Mammogram, left breast, cranio-caudal view. 48-year-old patient.
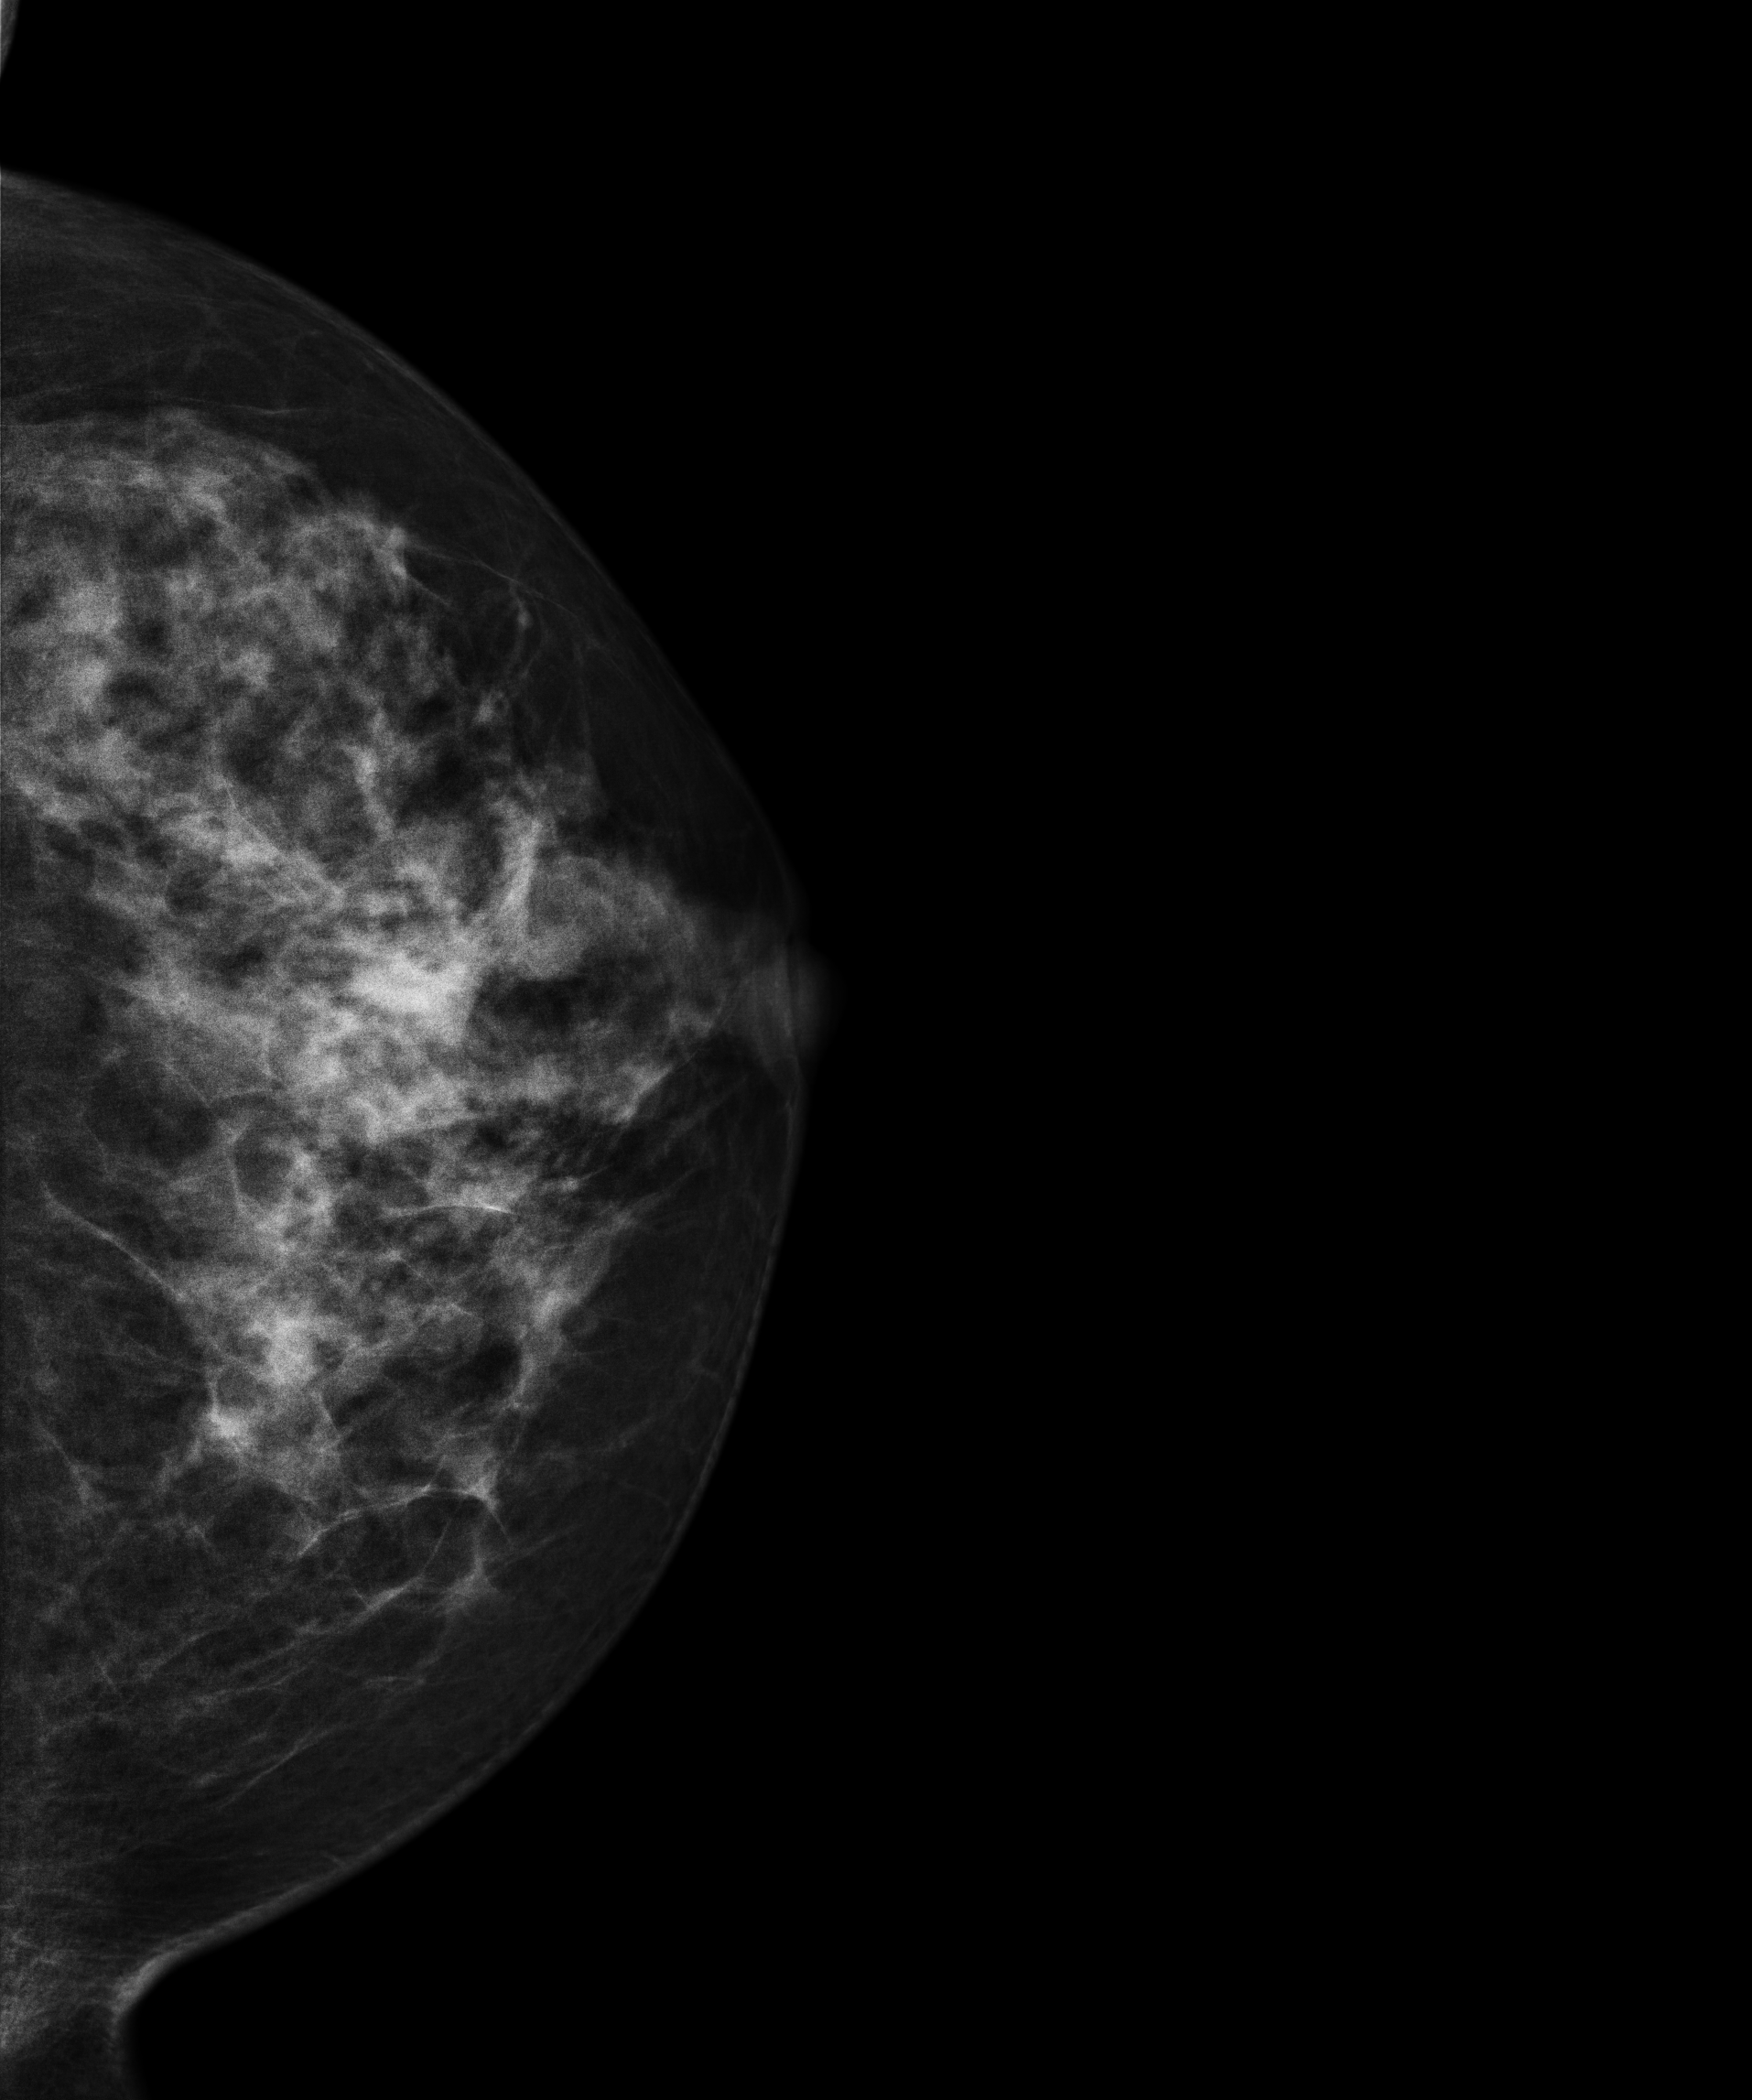
This breast has a mass, histologically confirmed malignant.